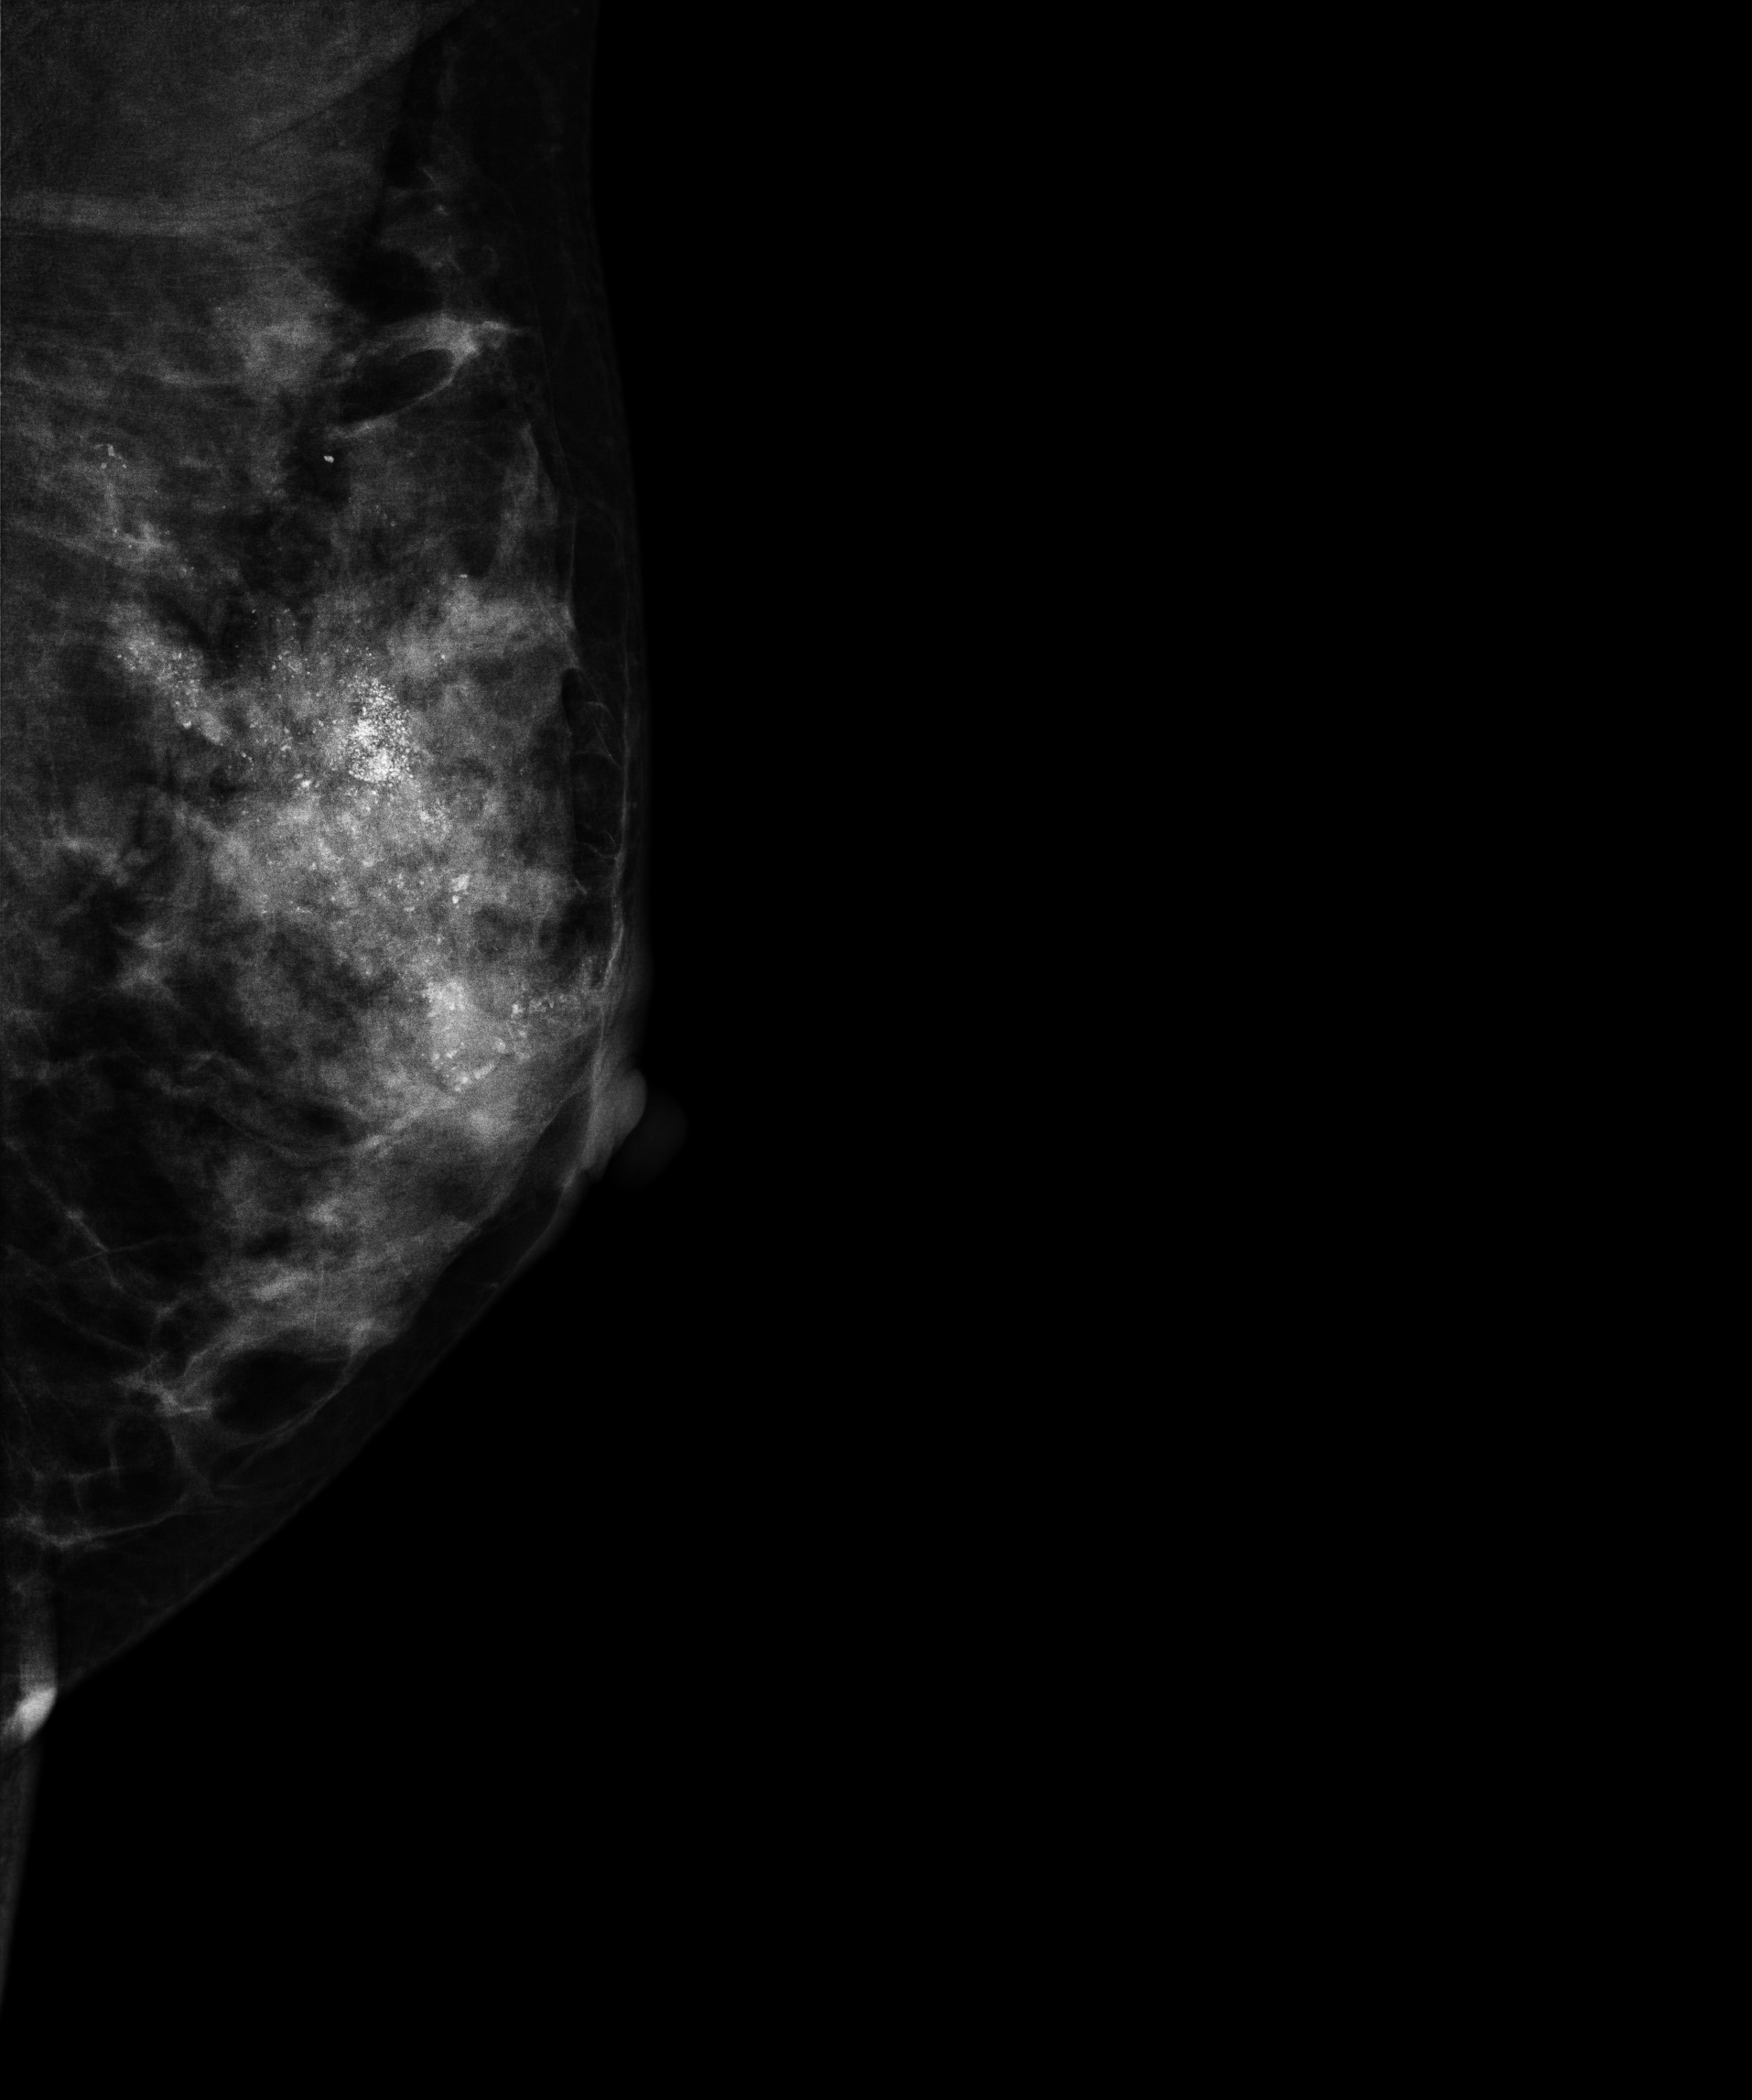
Digital mammography. Left breast, MLO projection. 50 y/o patient.
This breast has a mass and calcifications, pathology-confirmed malignant. Molecular subtype: luminal B.